Digital mammography. Right breast, MLO projection. 58-year-old patient.
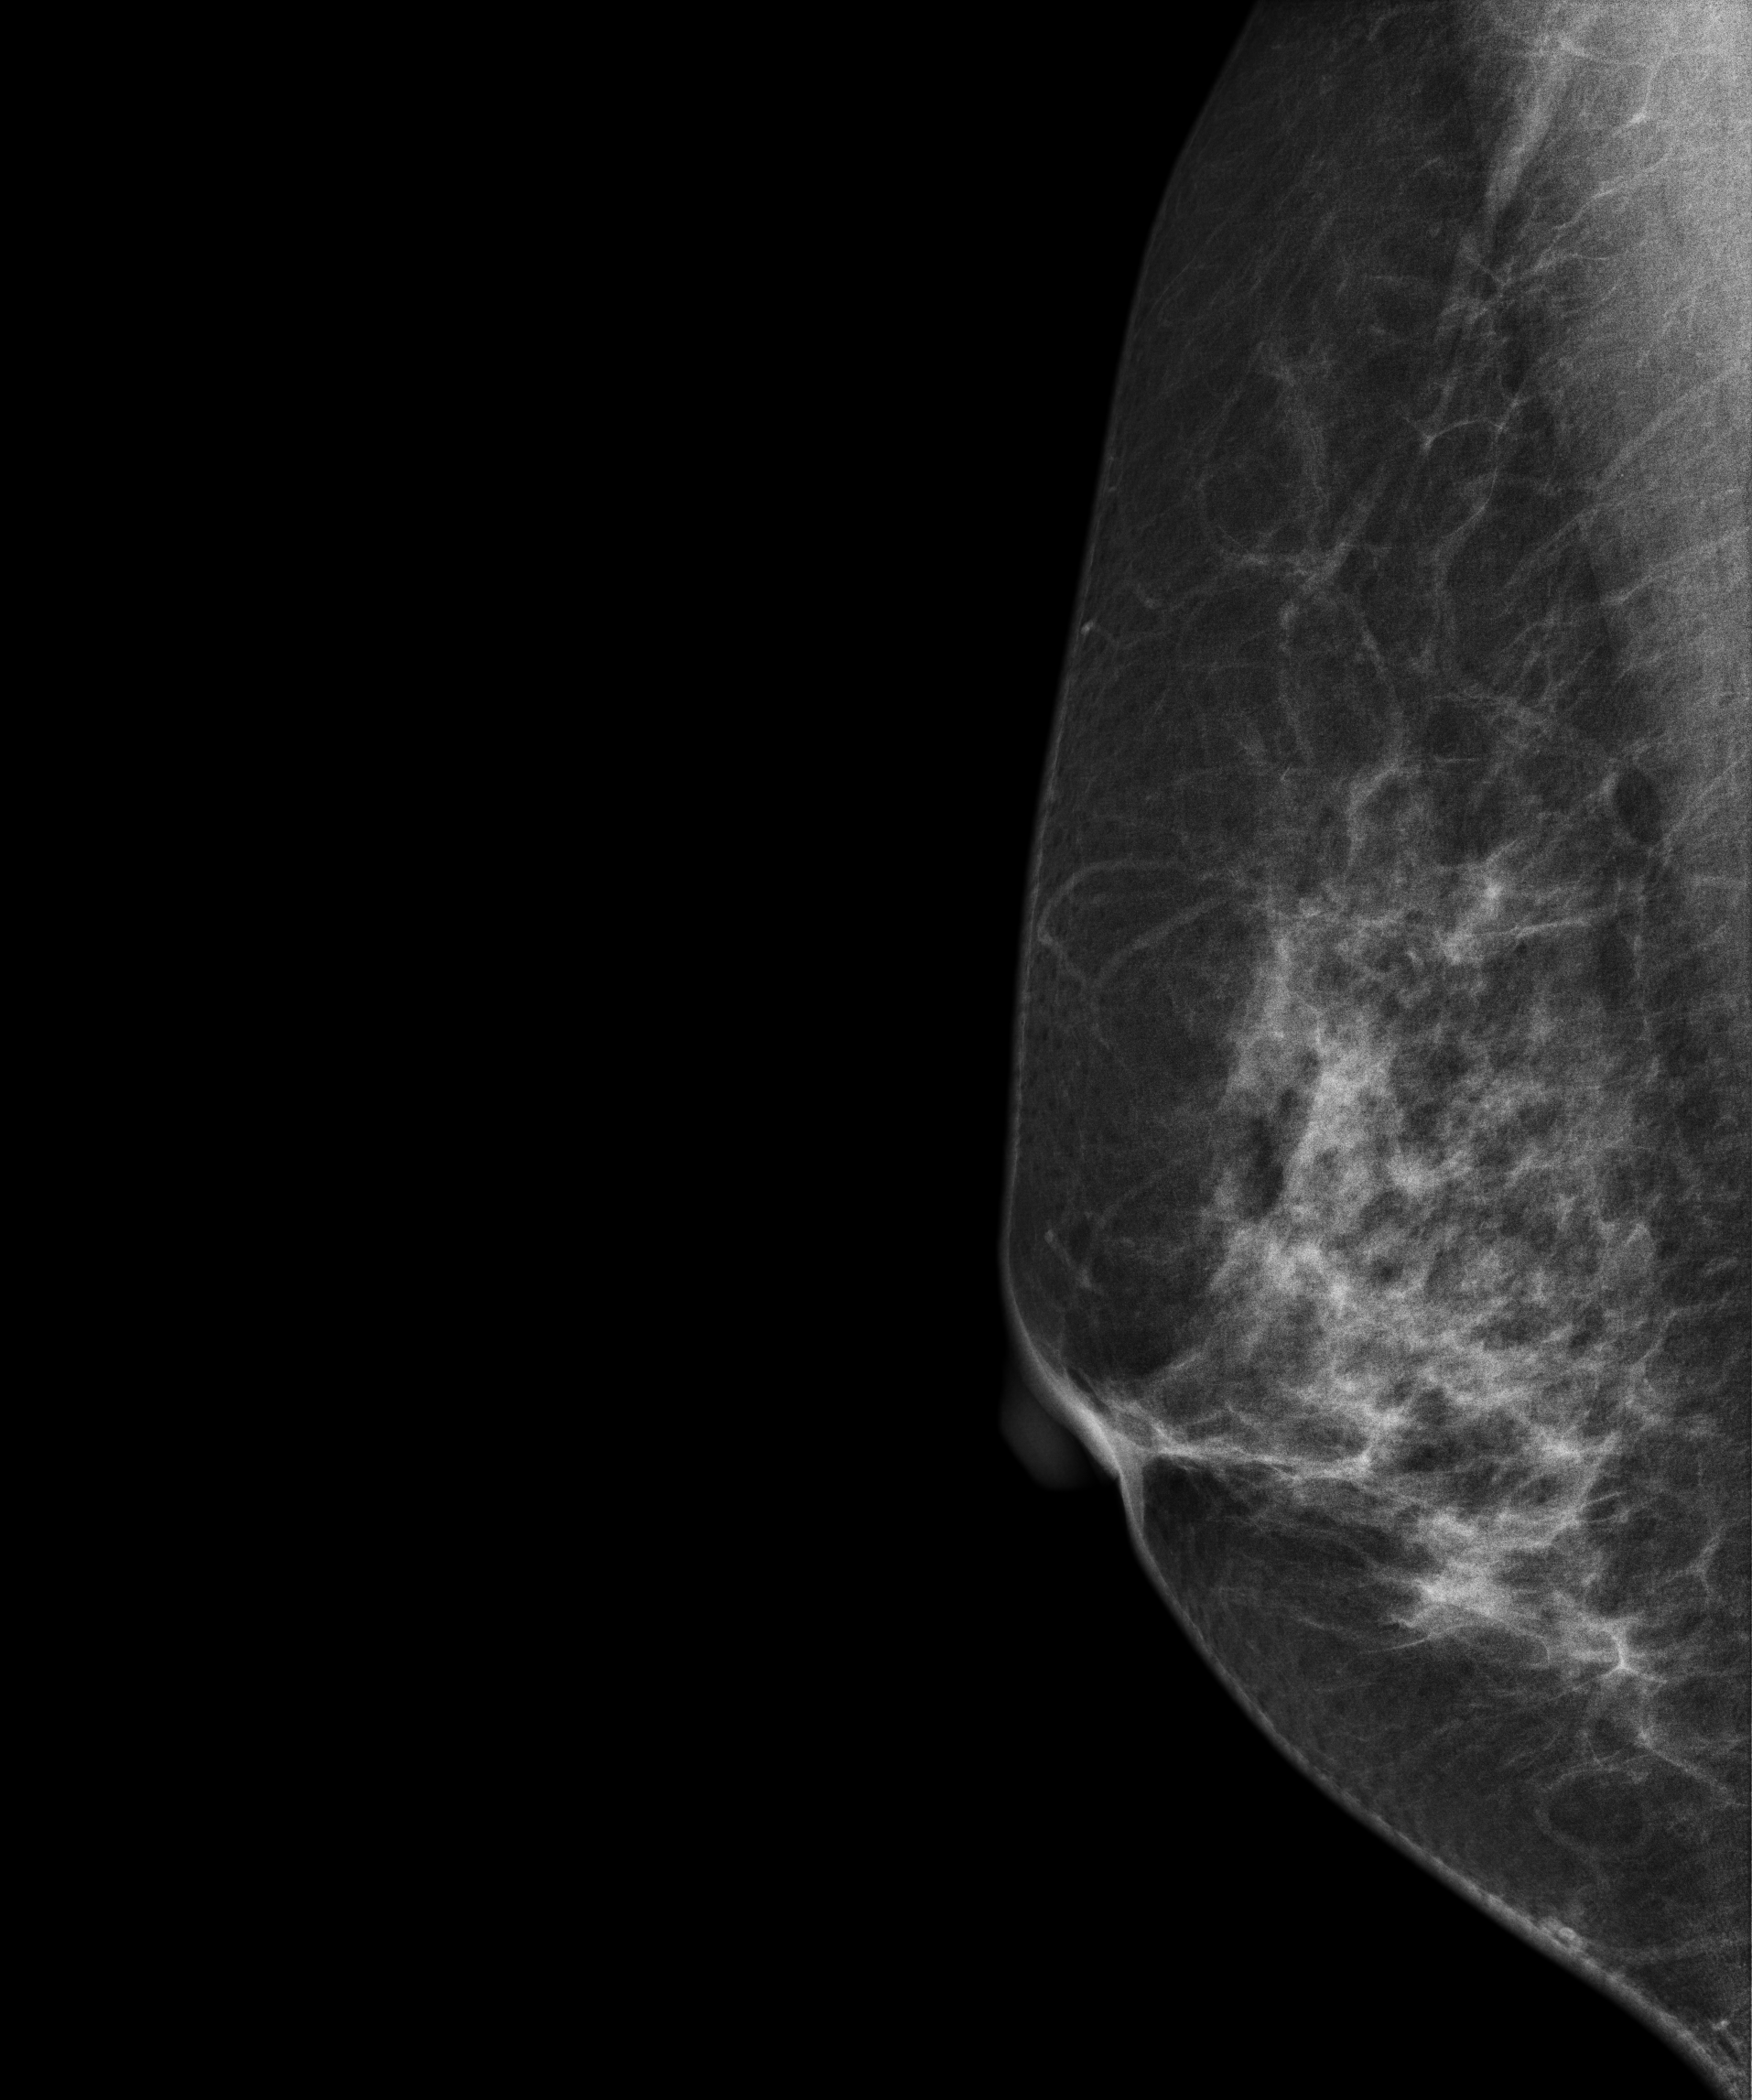
Contralateral breast — no documented abnormality on this side.